Mammogram — right cranio-caudal. Patient age 48.
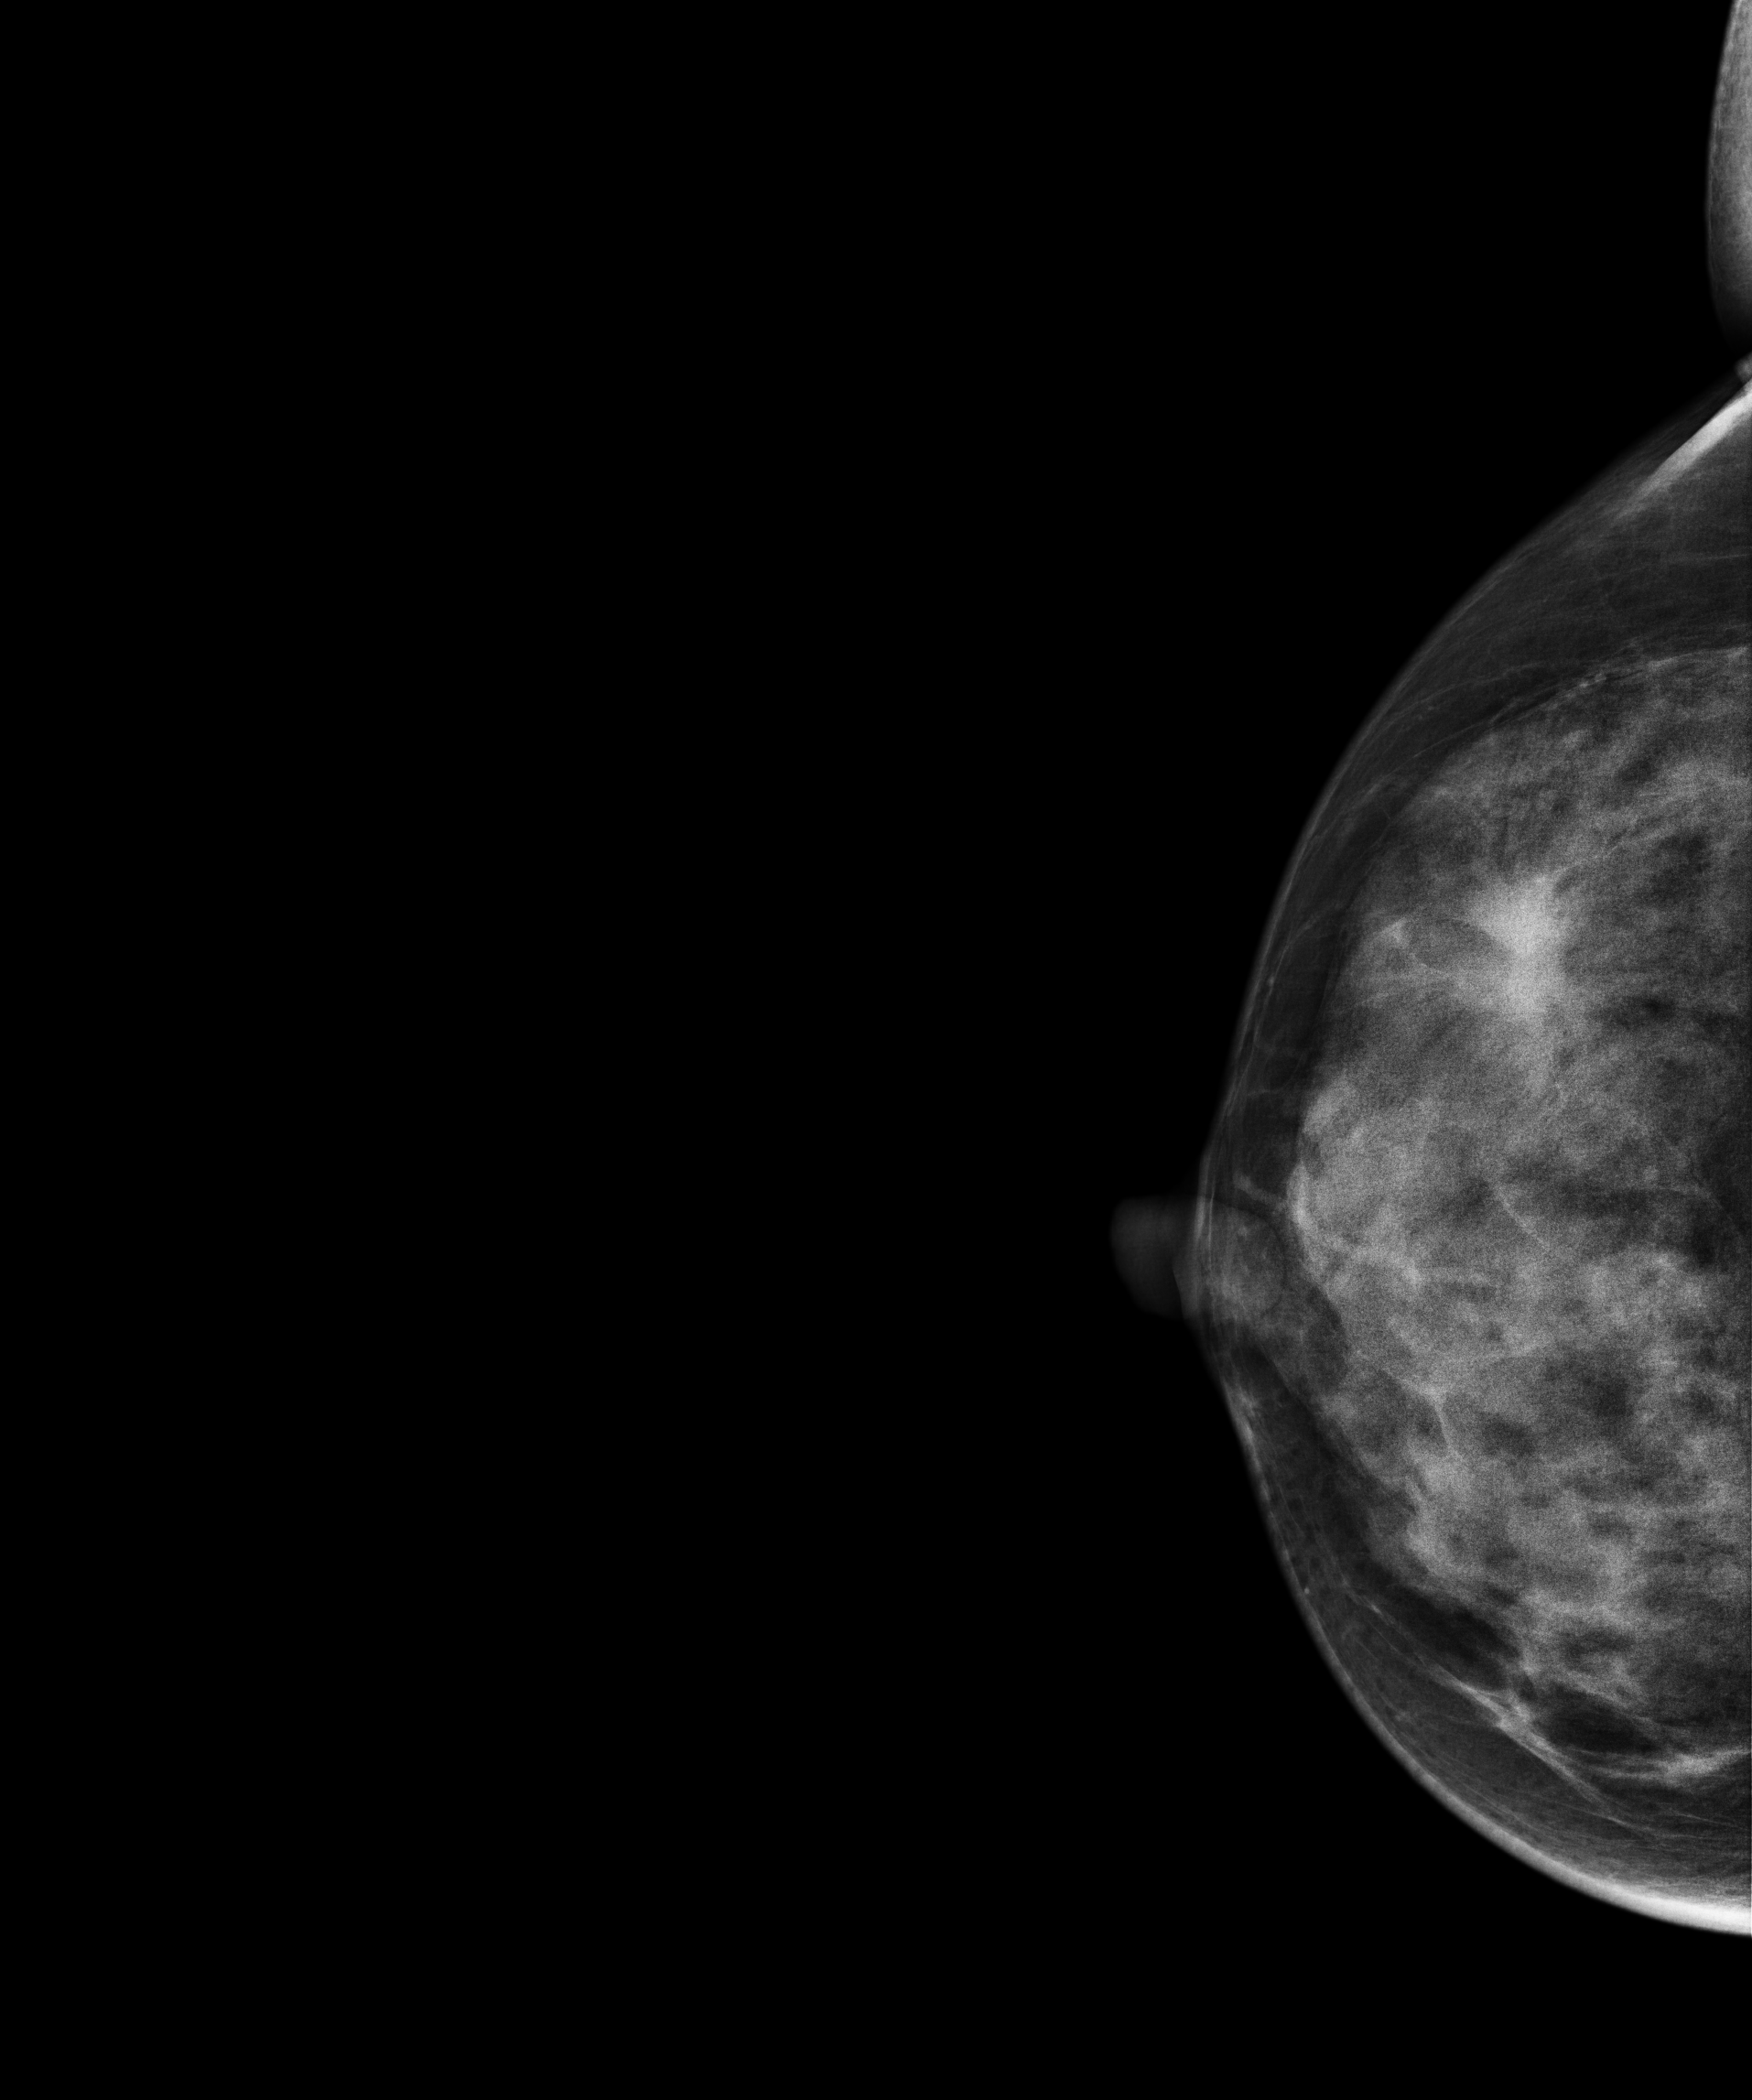
This breast has a mass, biopsy-confirmed malignant. Molecular subtype: luminal A.